Mammogram, right breast, medio-lateral oblique view. Patient age 53.
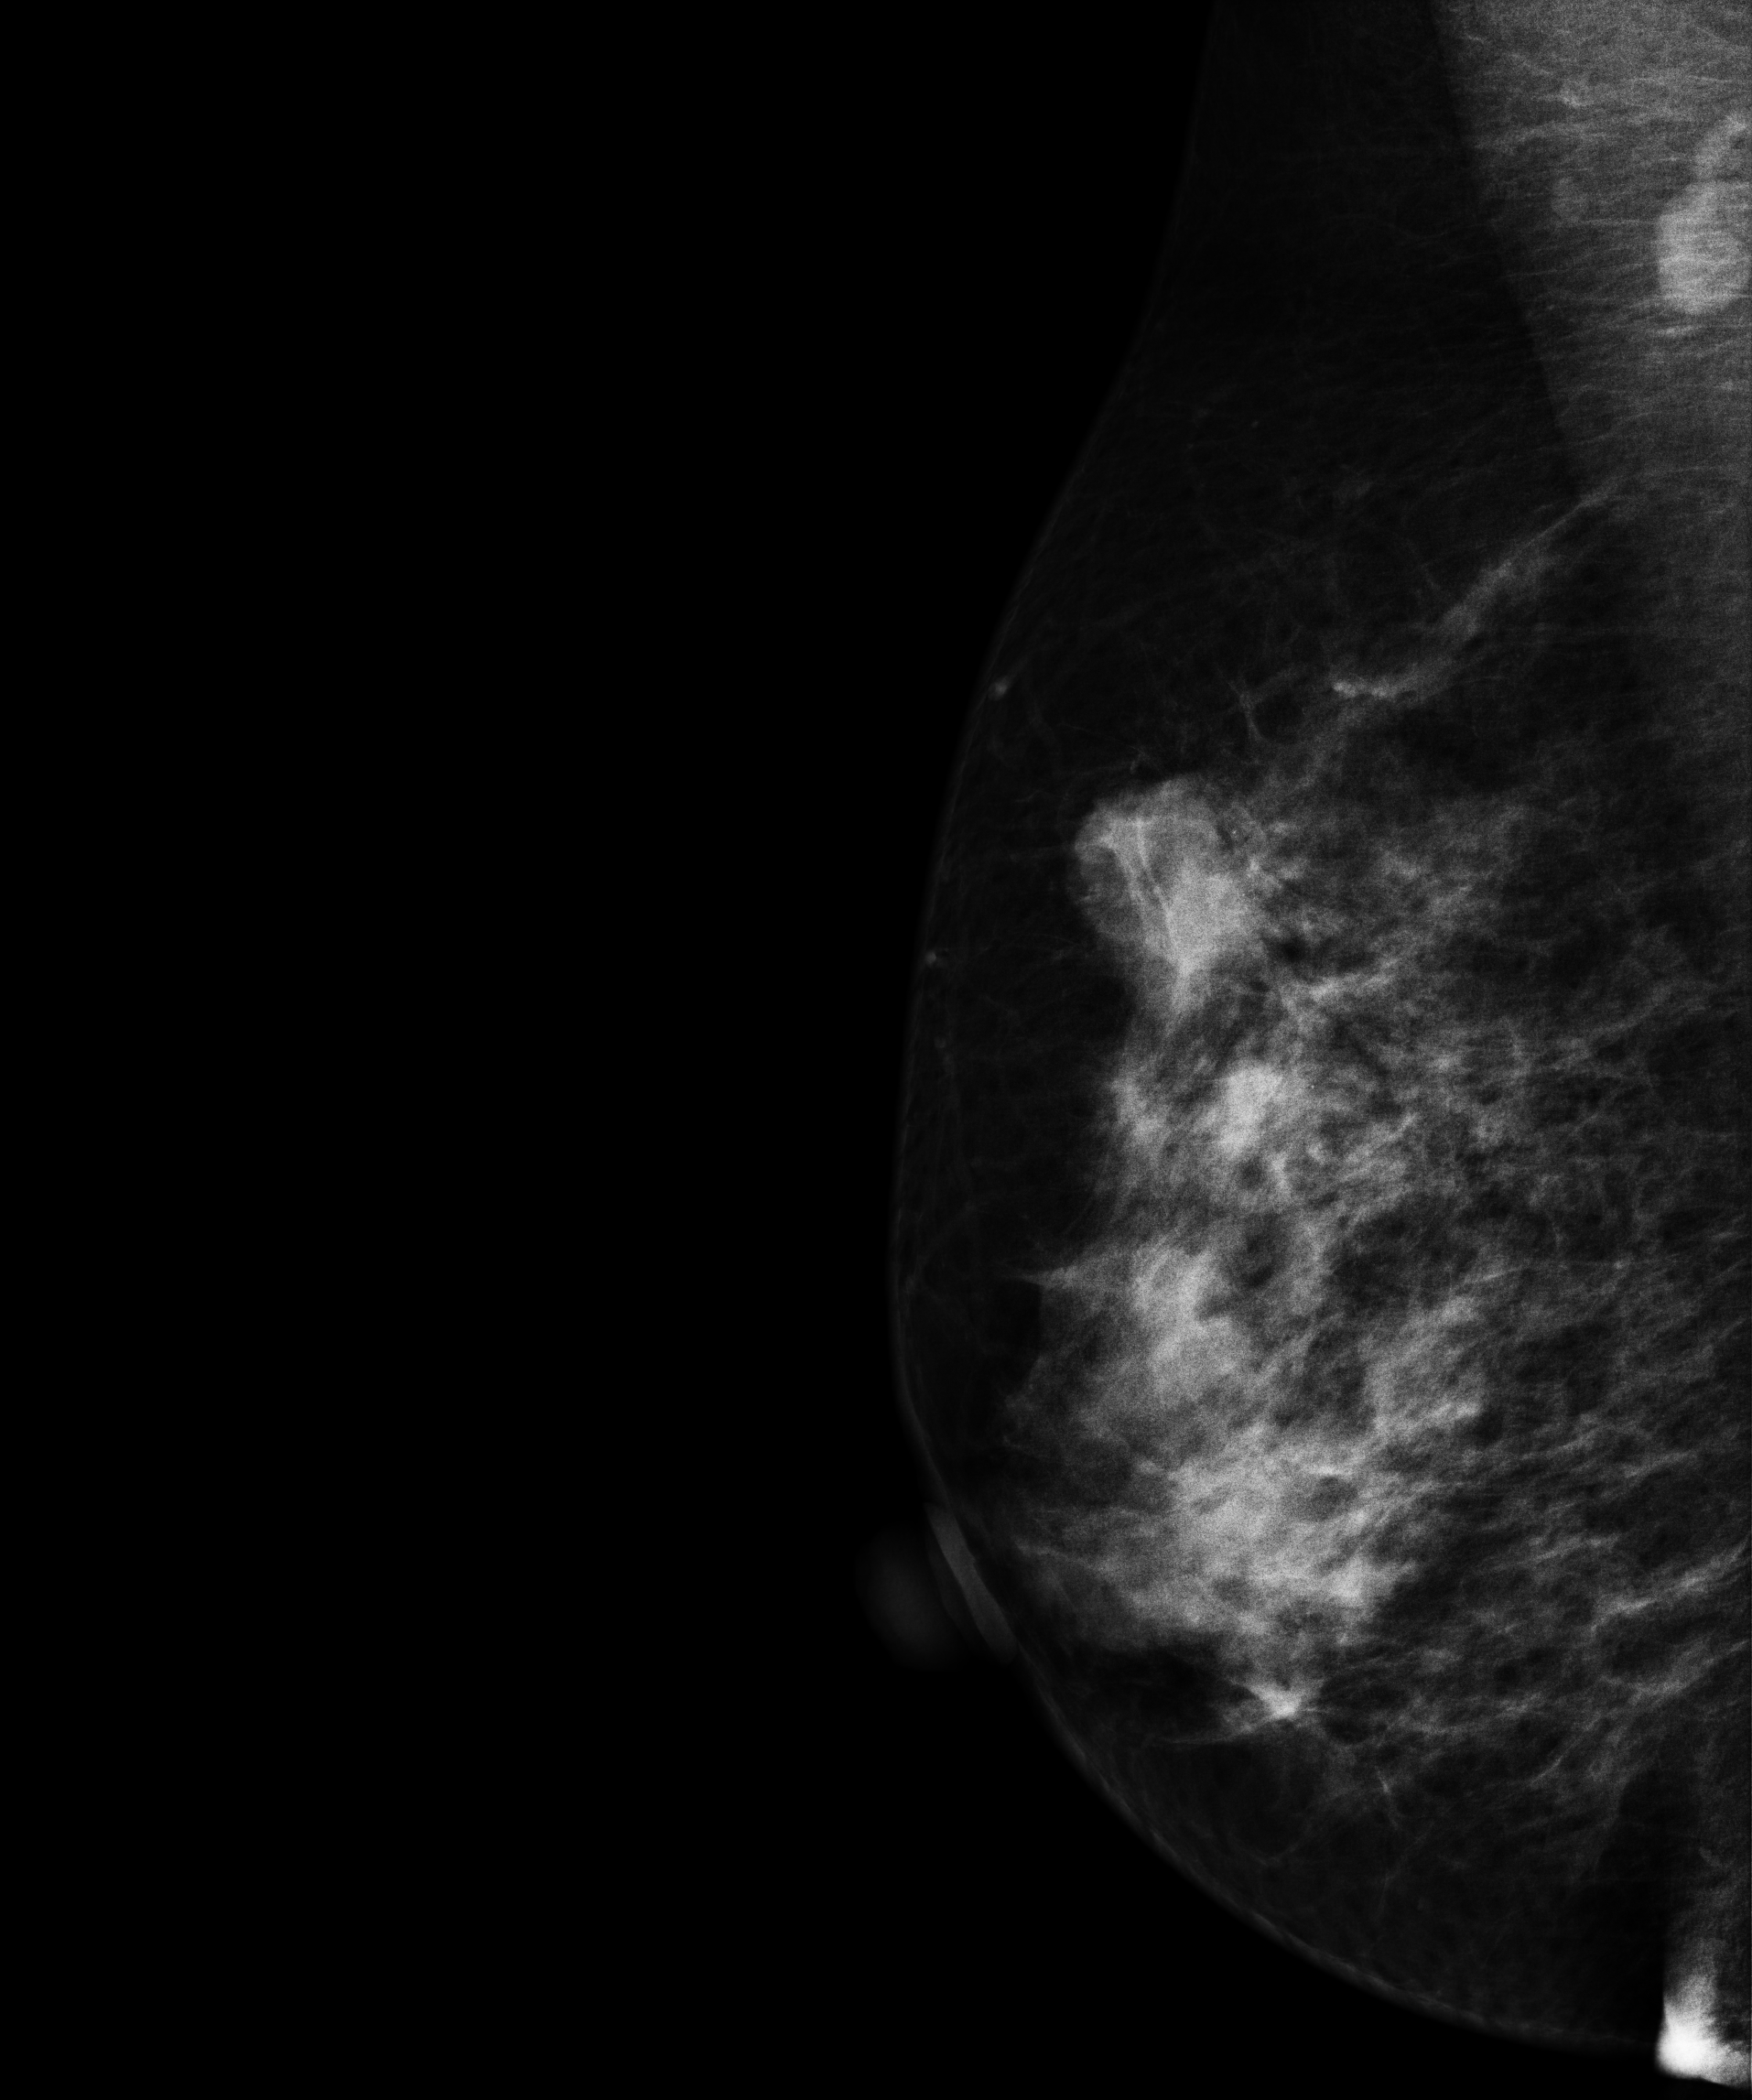
This breast has a mass, biopsy-proven malignant.